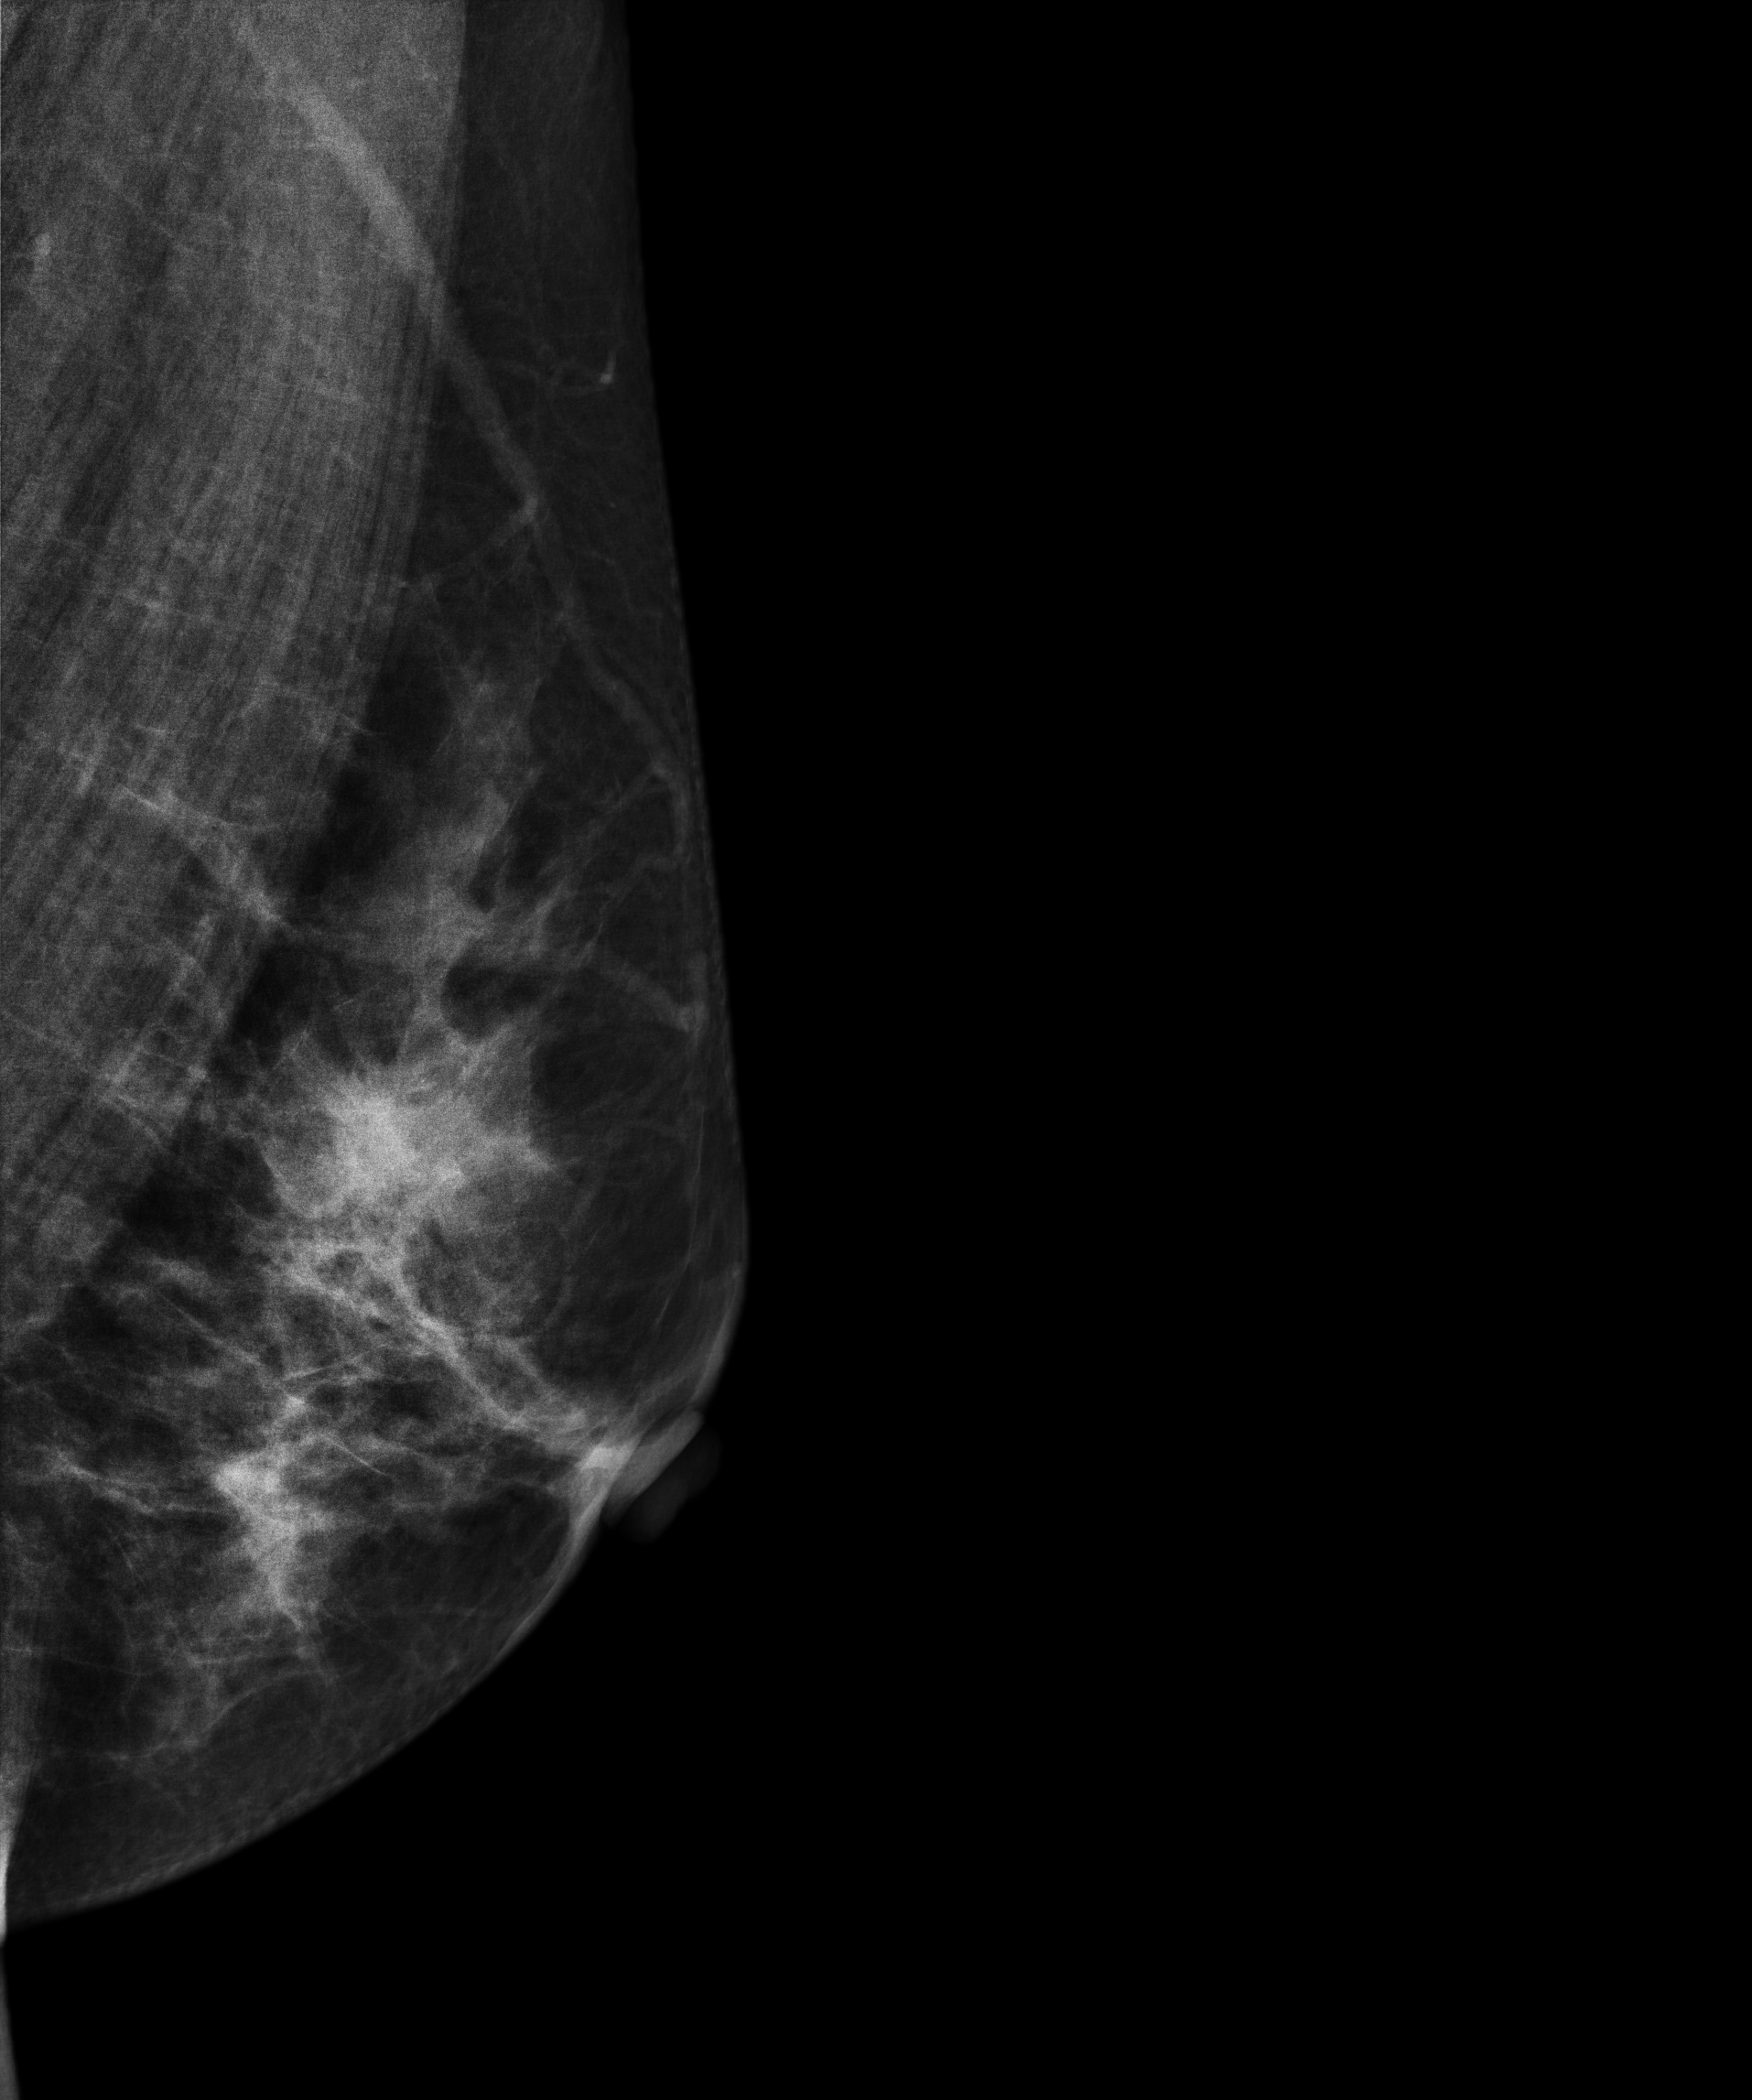
Digital mammography. Left breast, MLO projection. Patient age 48.
This breast has a mass, pathology-confirmed malignant.